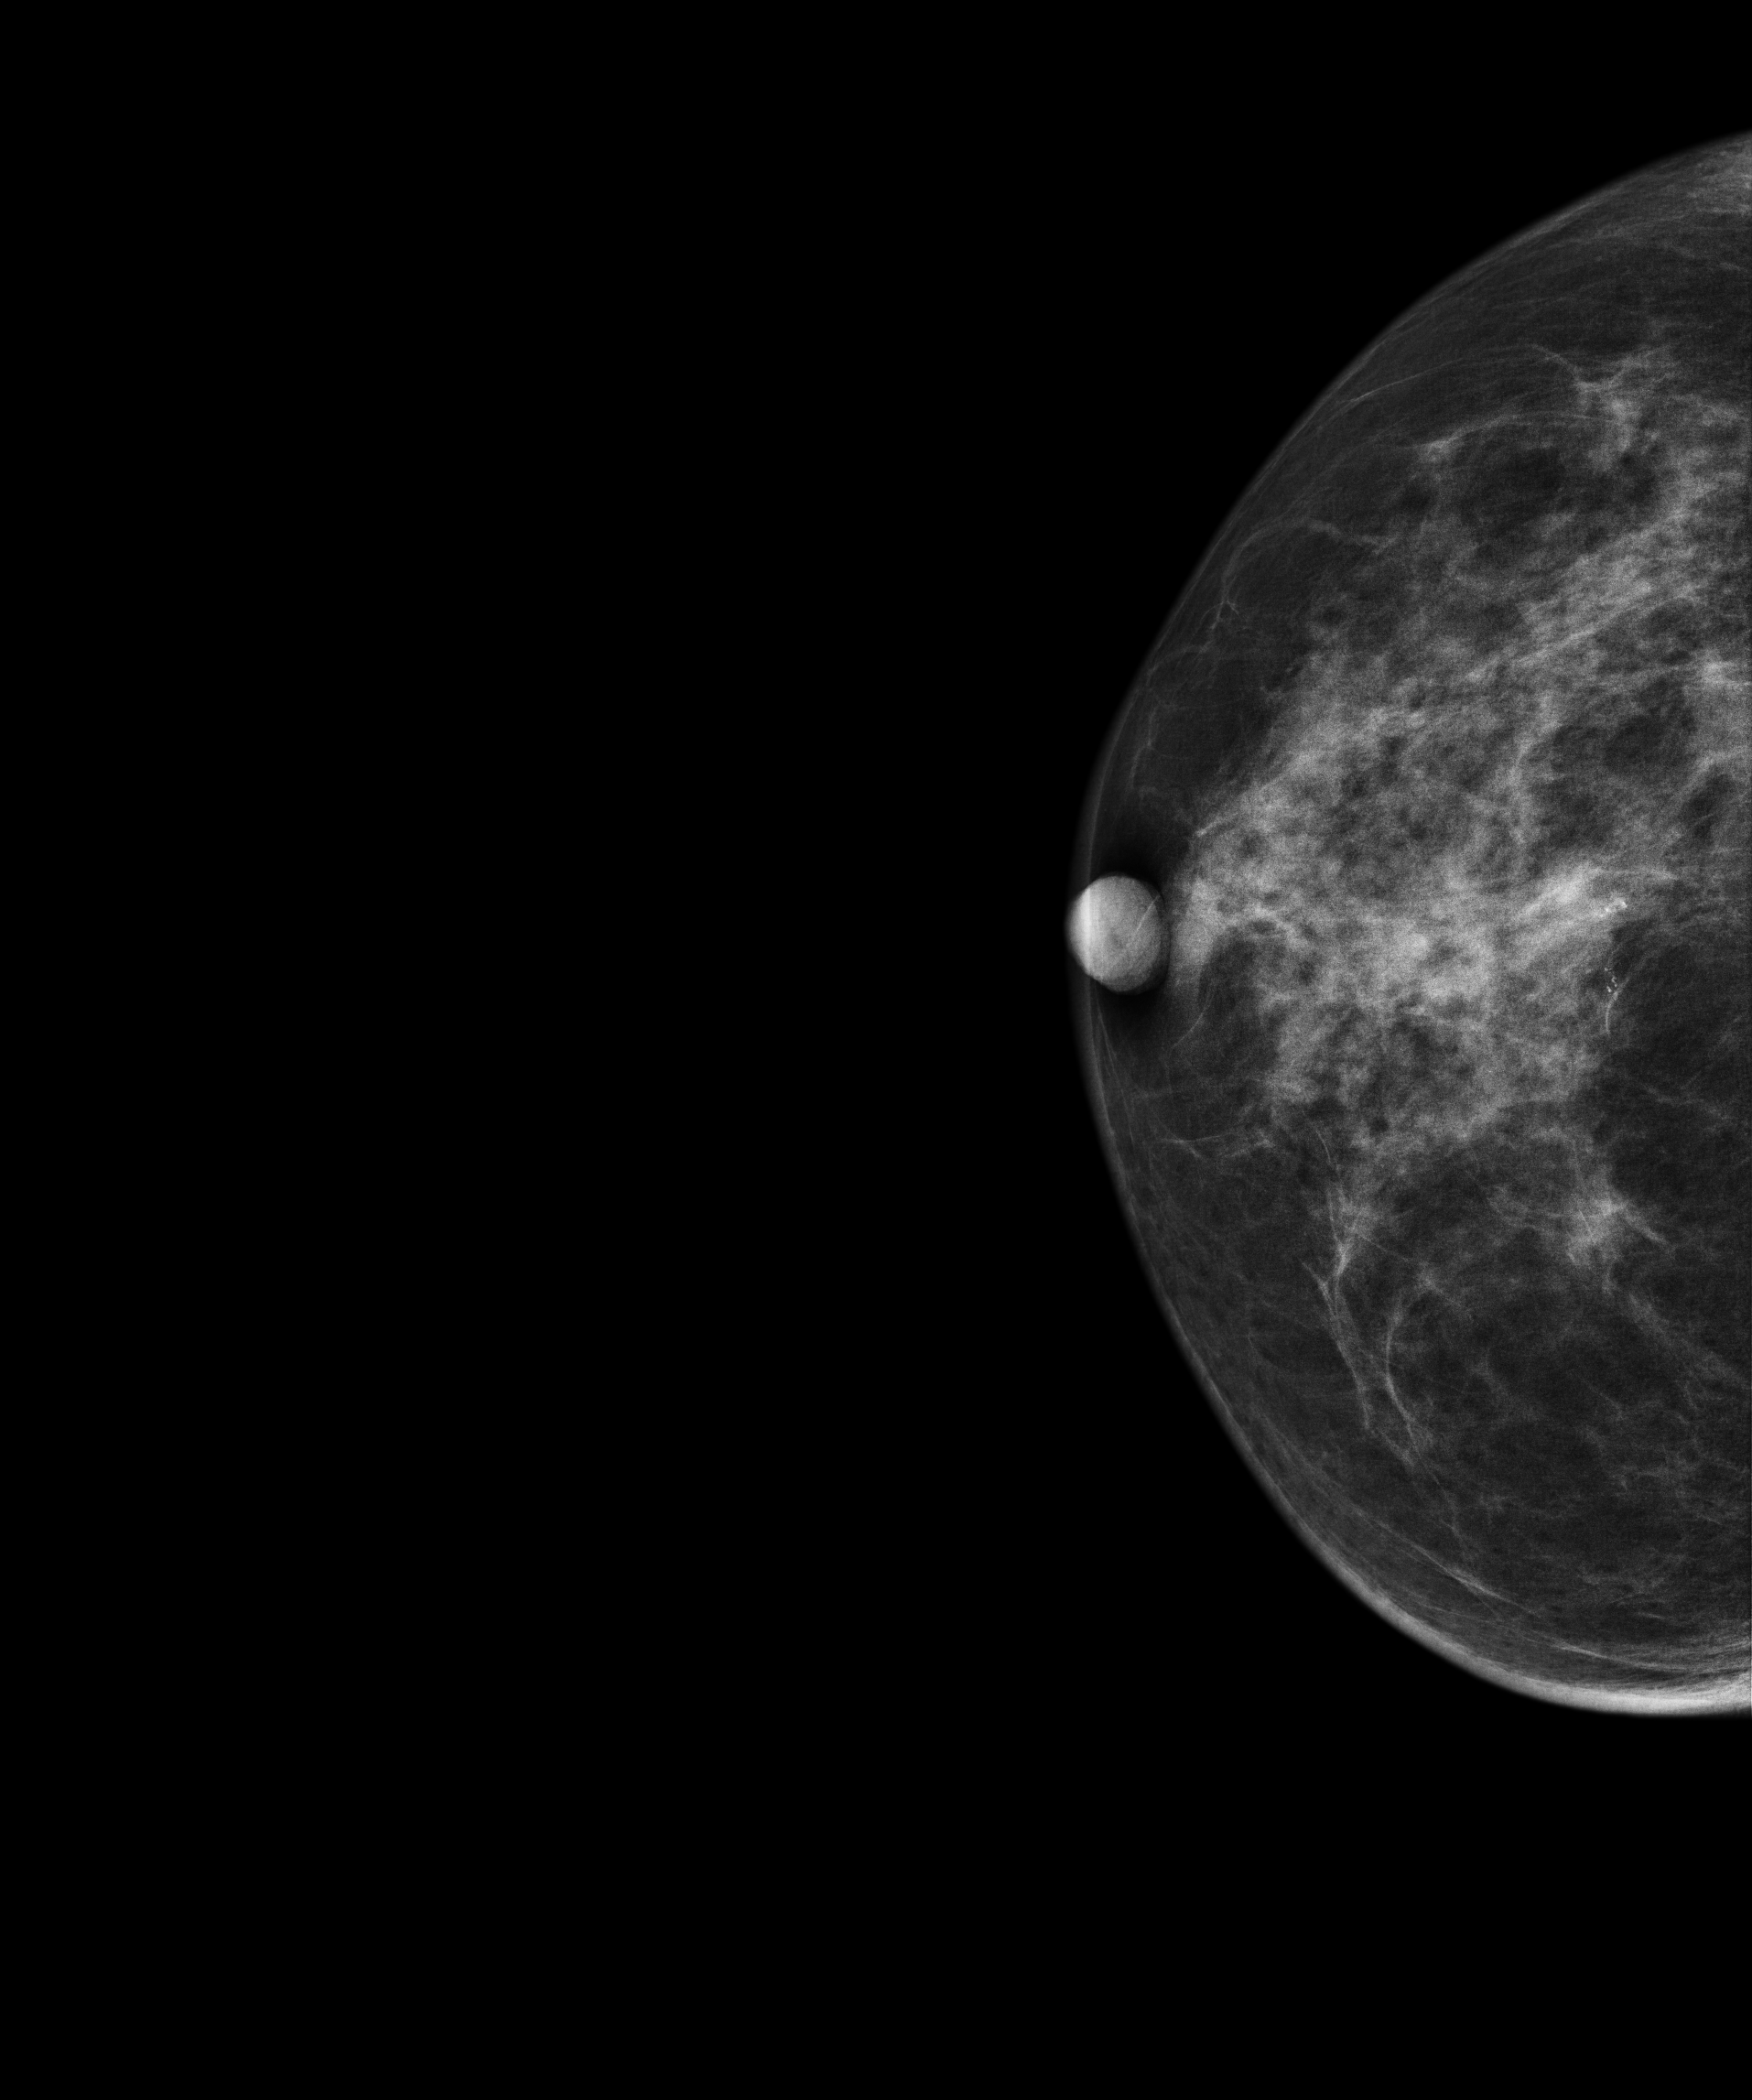
Mammogram, right breast, cranio-caudal view. Patient age 56.
This breast has a mass and calcifications, biopsy-confirmed malignant.